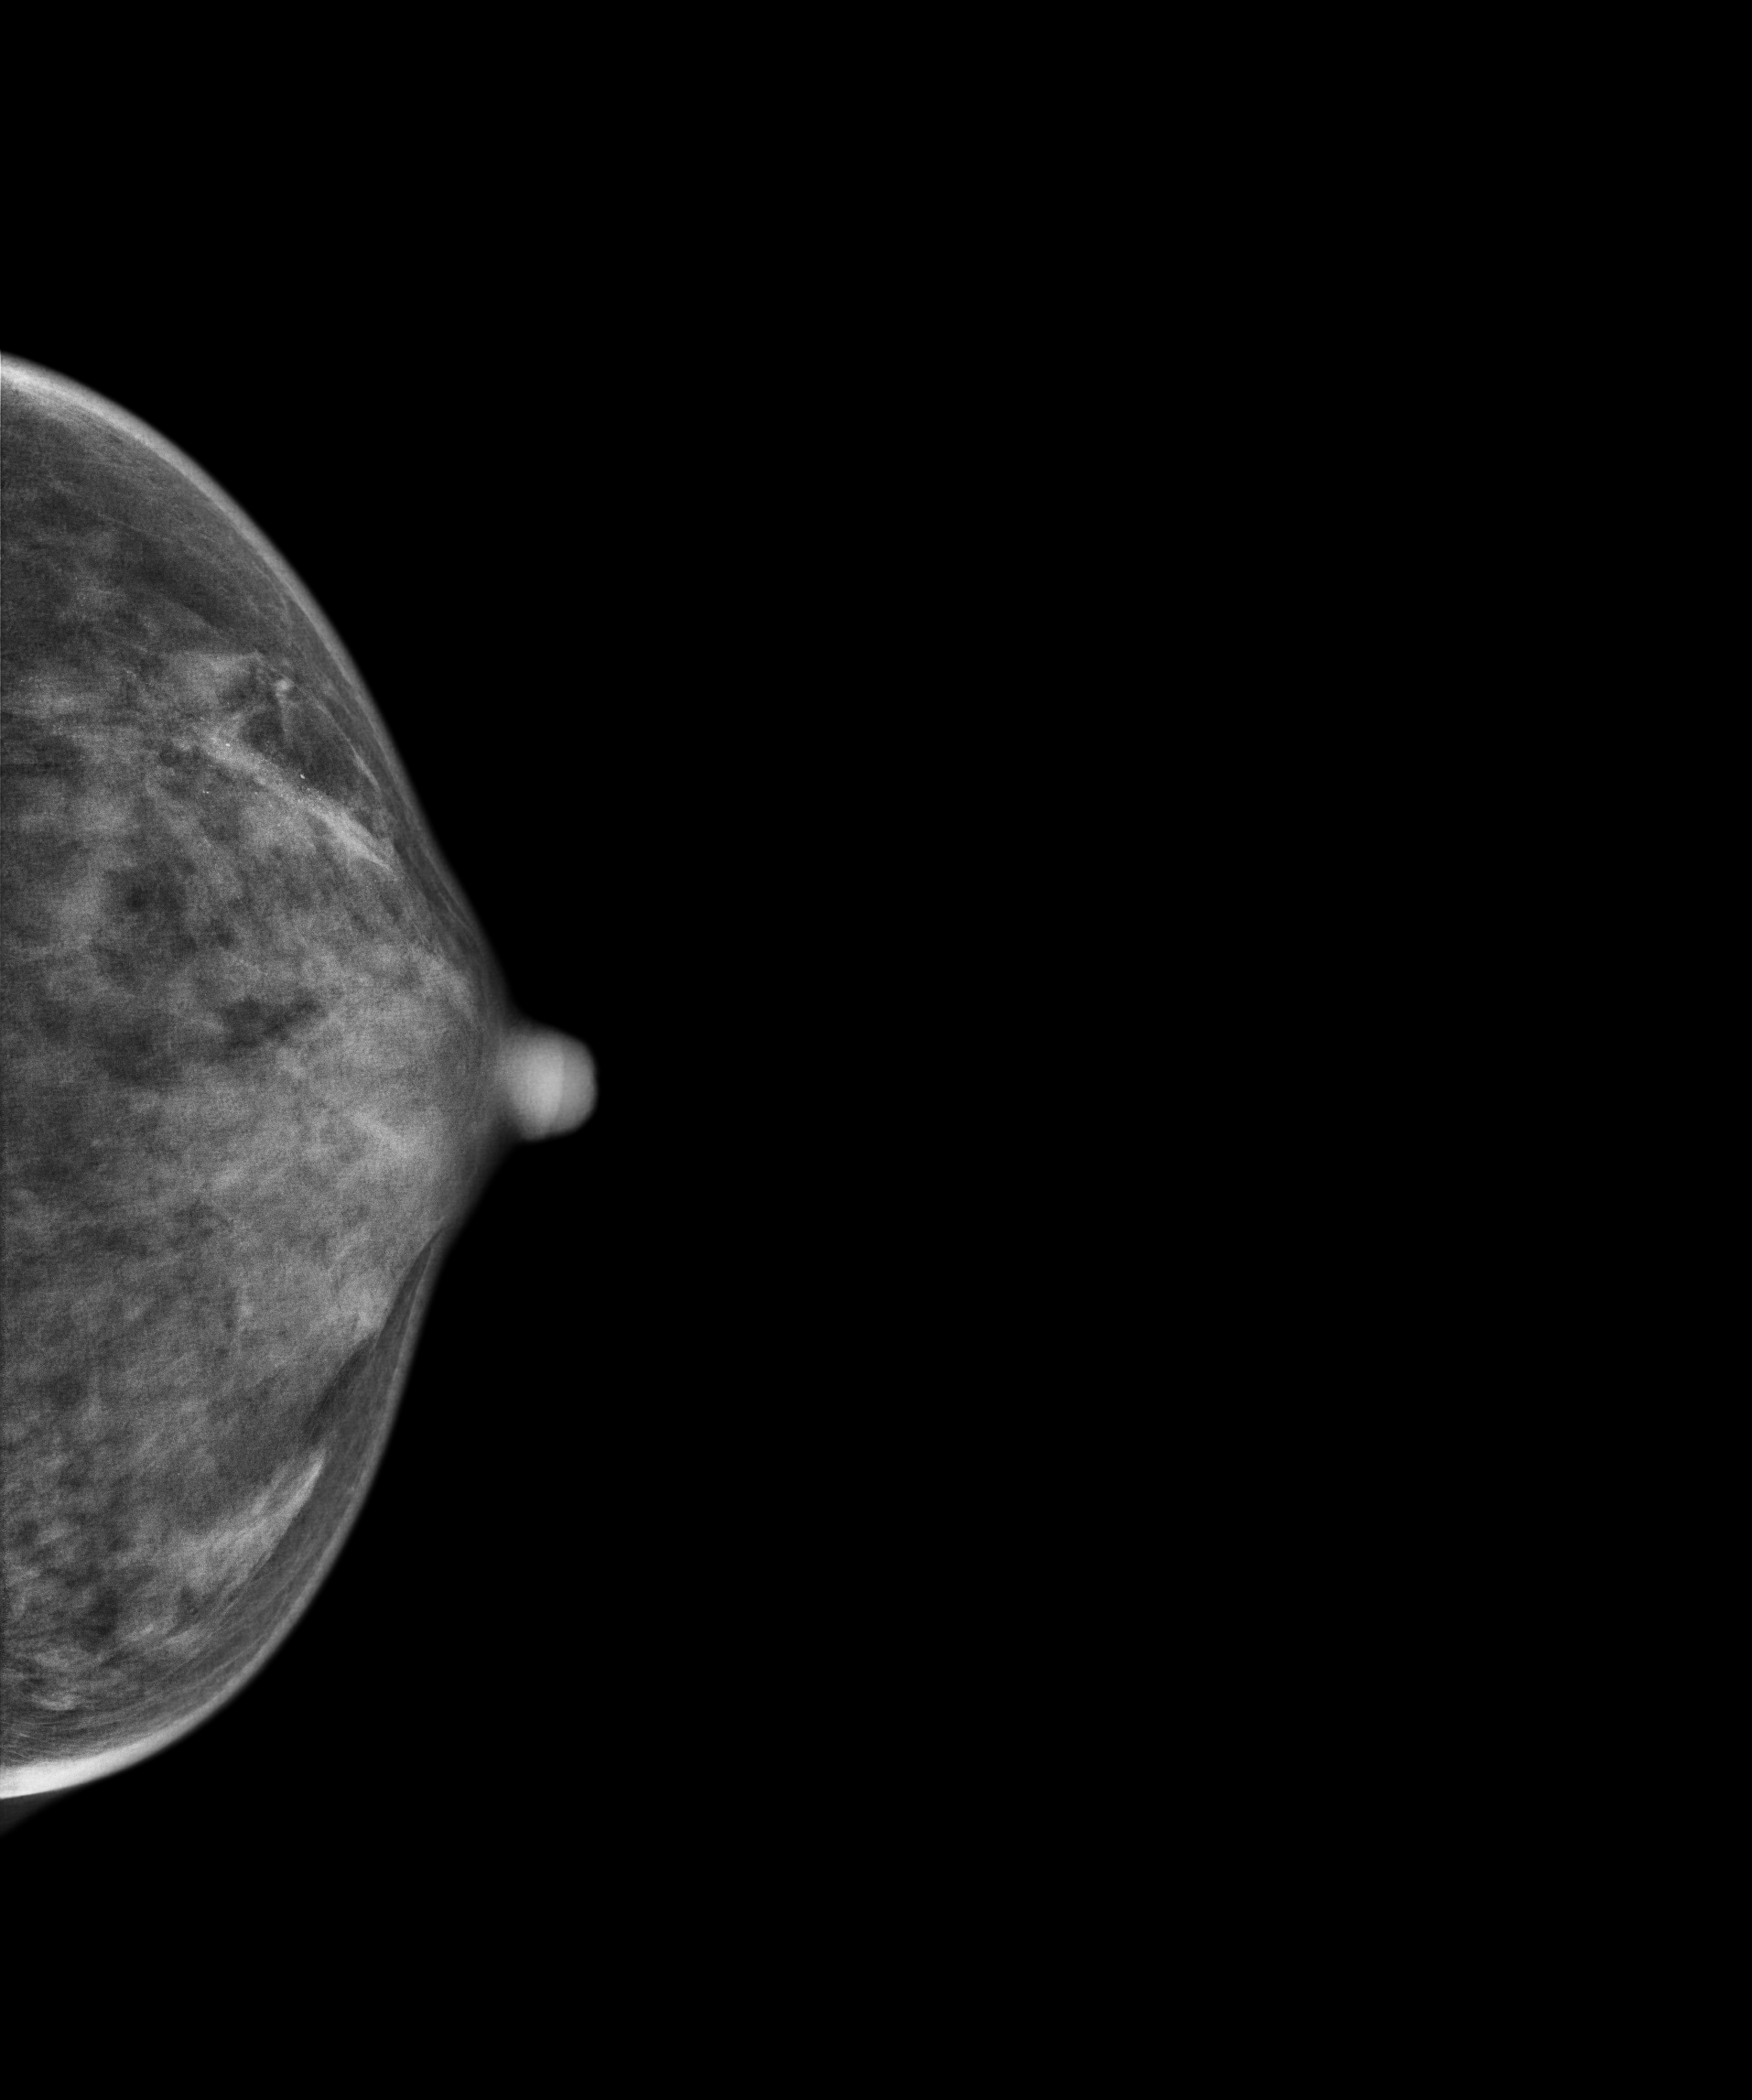
Digital mammography. Left breast, CC projection. 45-year-old patient.
This breast has calcifications, pathology-confirmed benign.